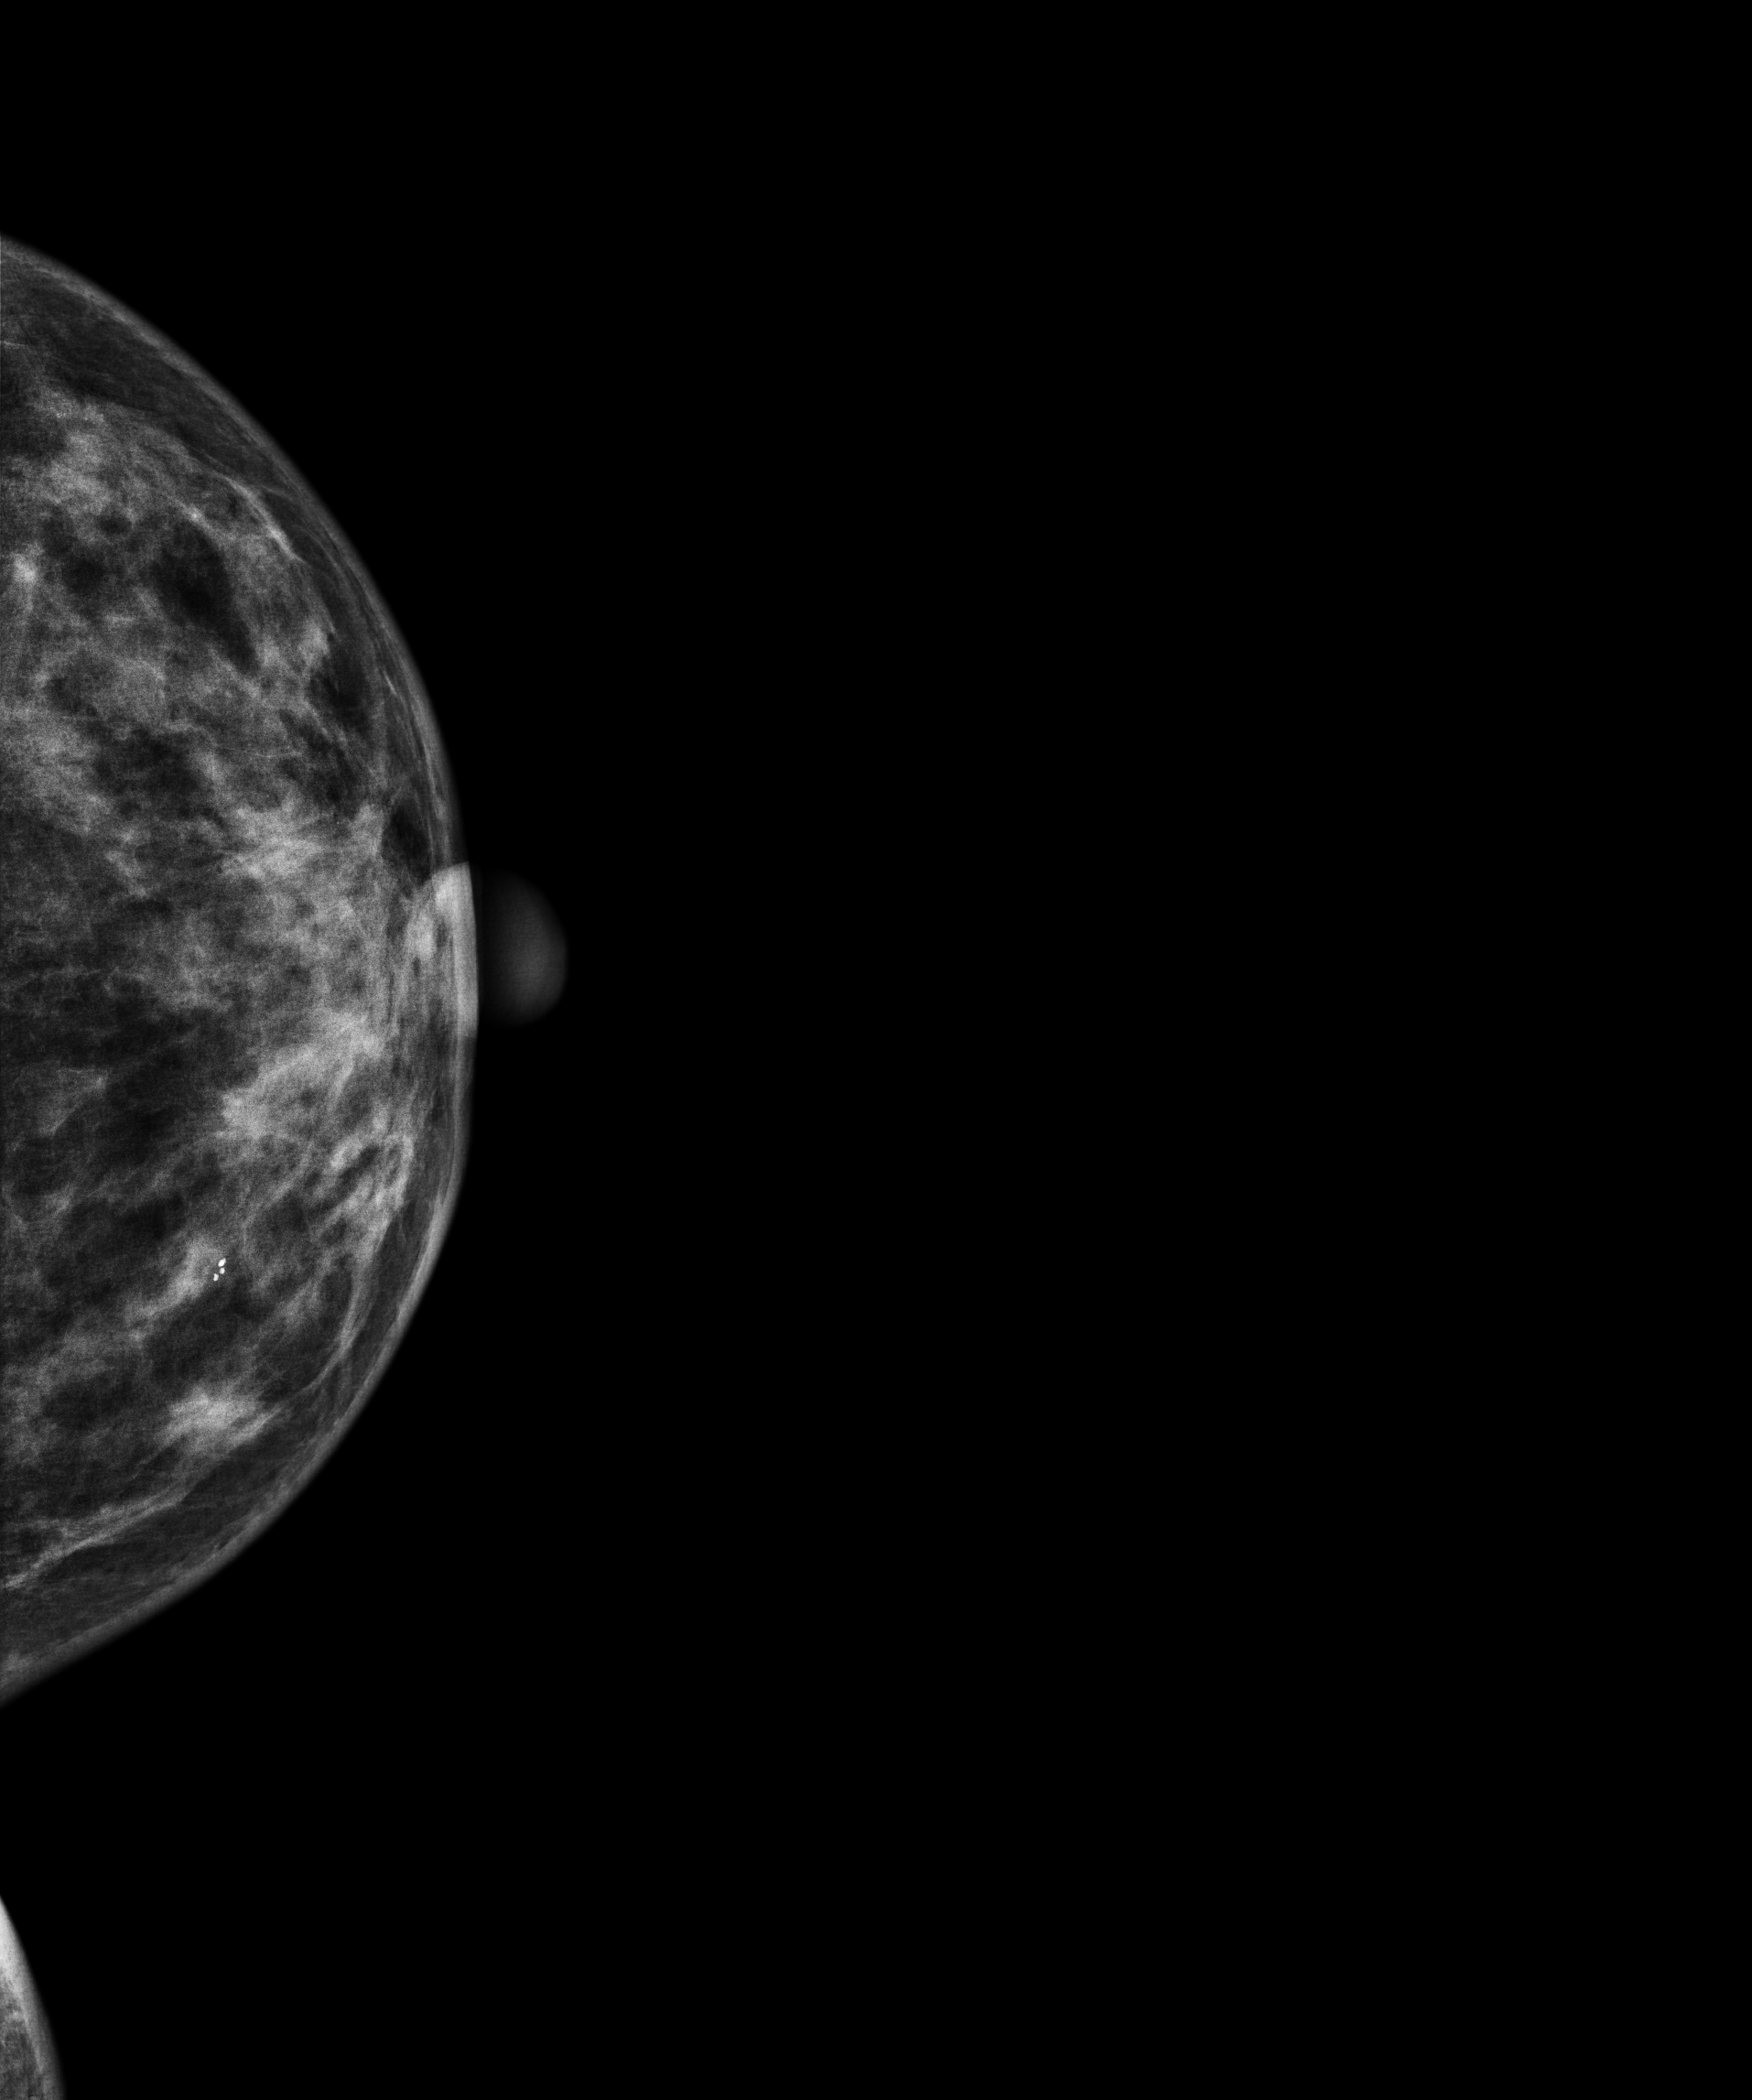
Left-breast mammogram, cranio-caudal. 42 y/o patient.
This breast has a mass and calcifications, biopsy-proven malignant.